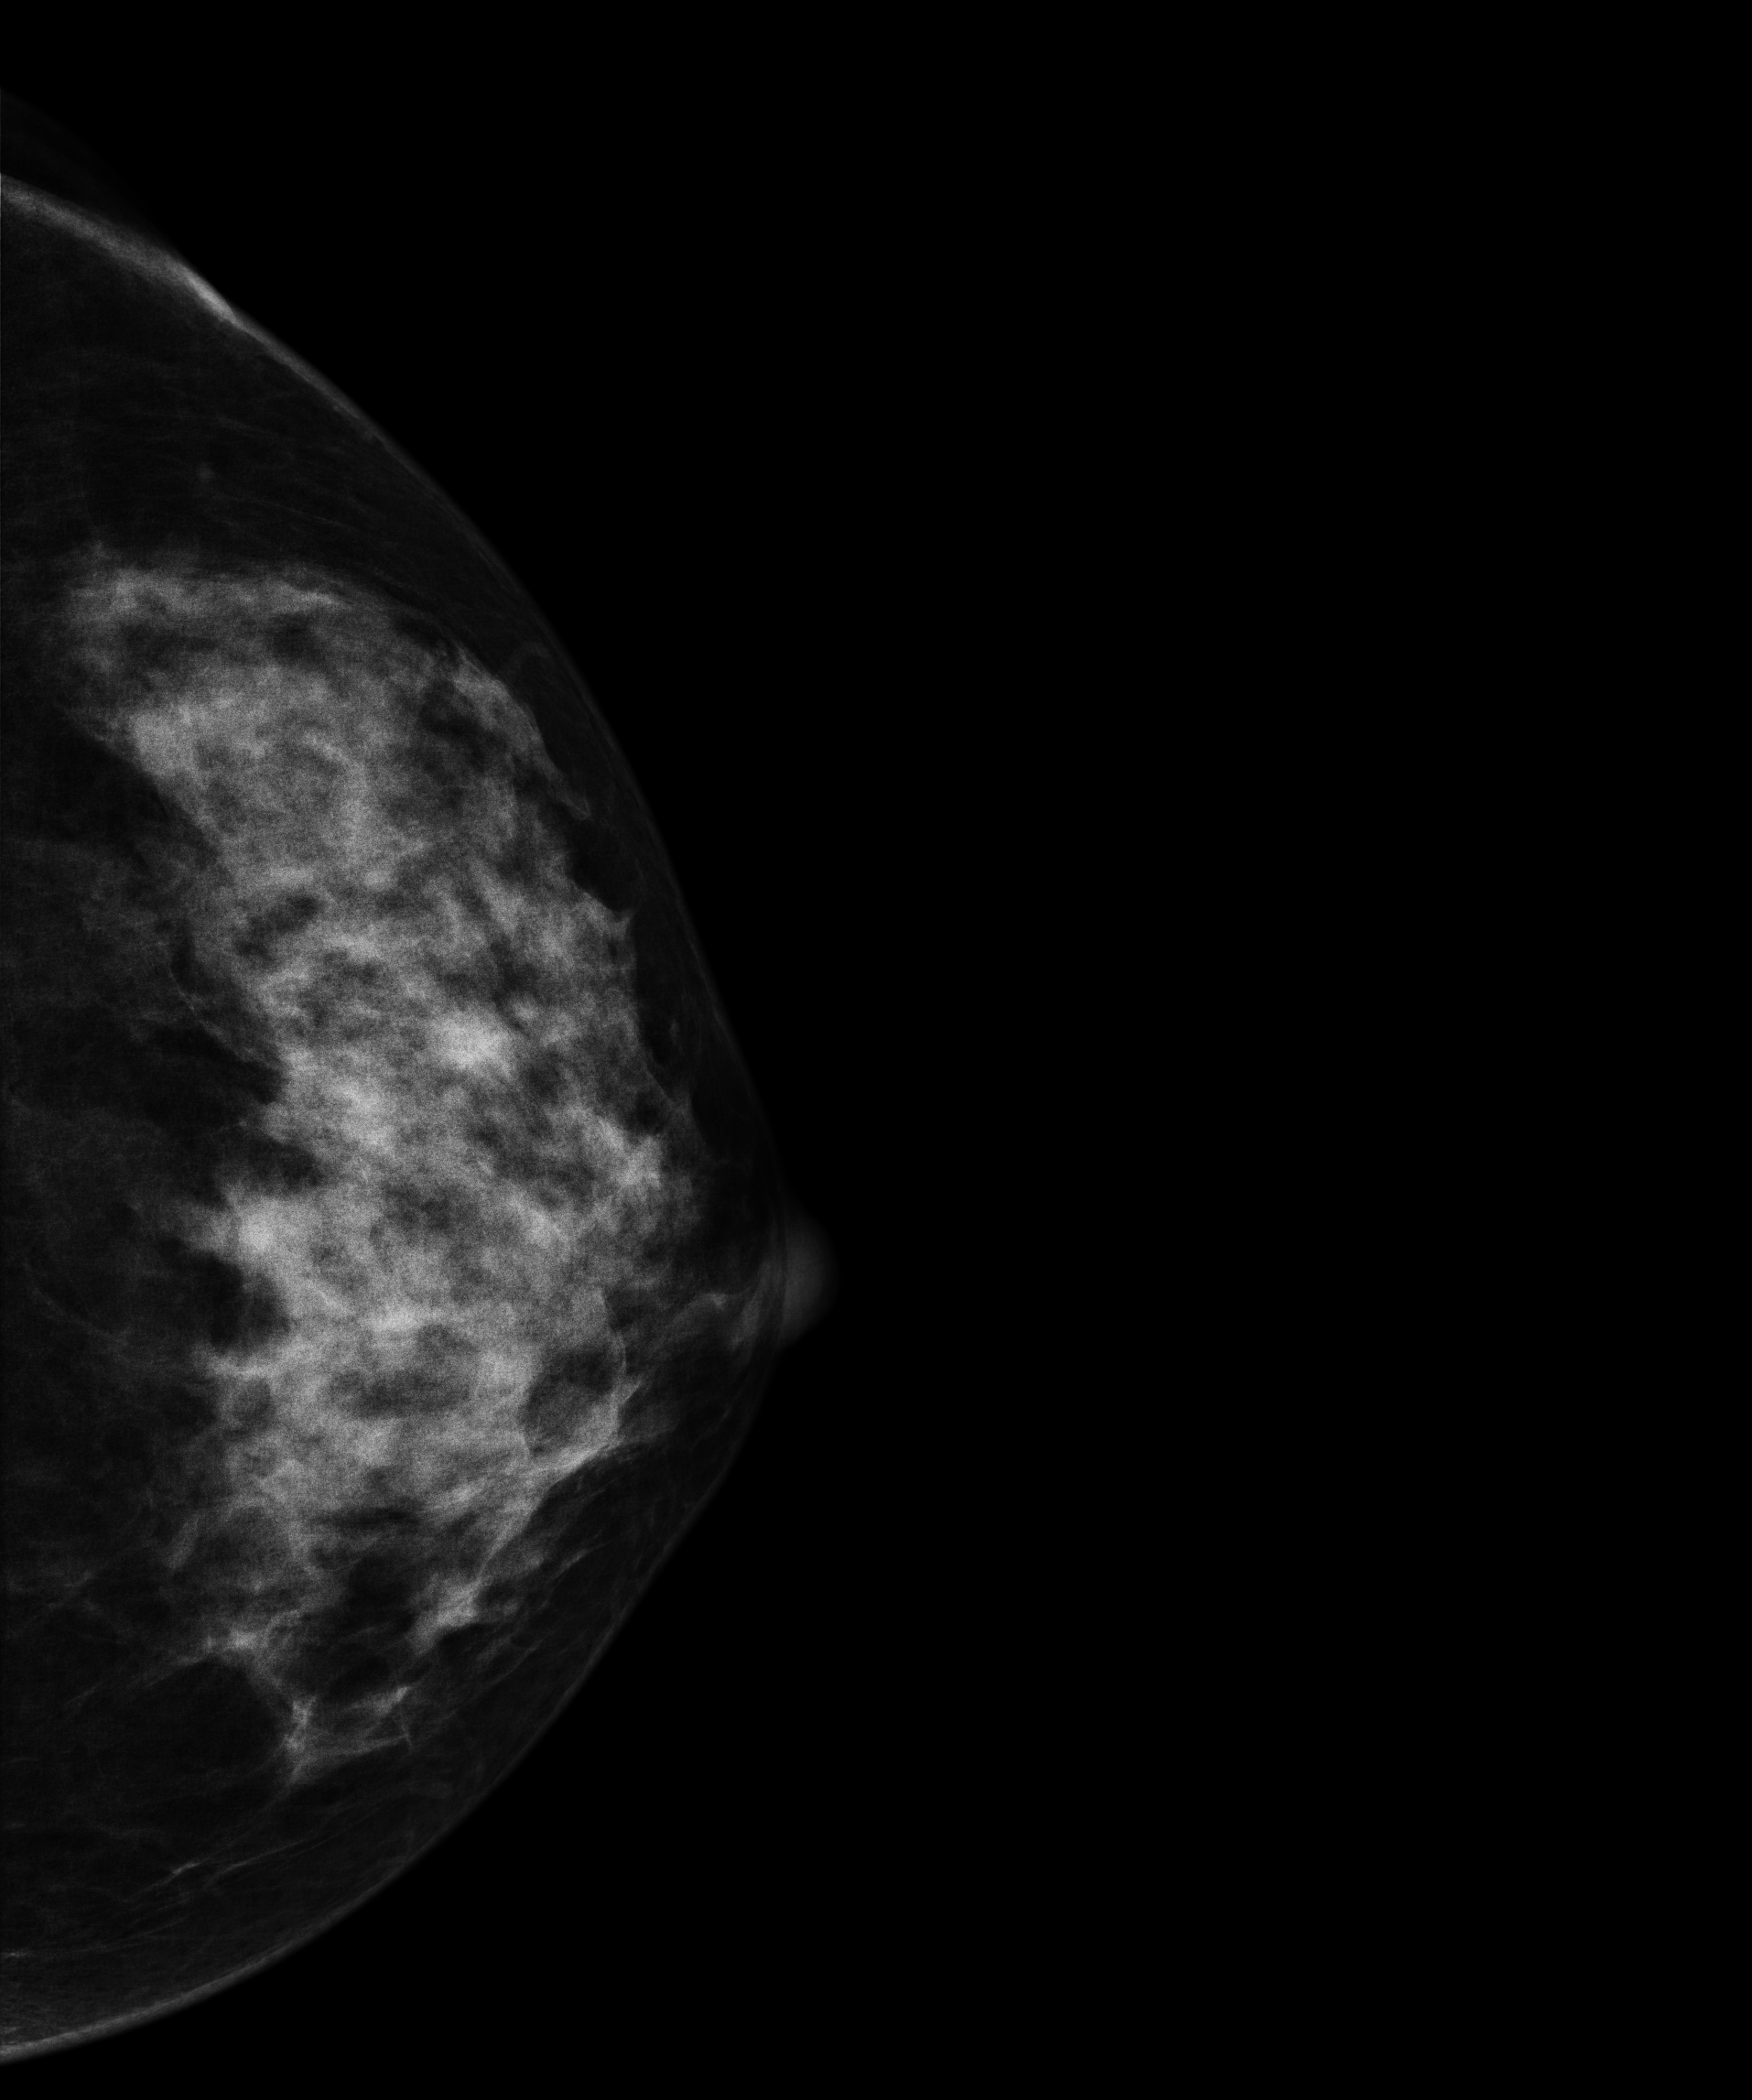
Digital mammography. Left breast, CC projection. 42 y/o patient.
Contralateral breast — no documented abnormality on this side.